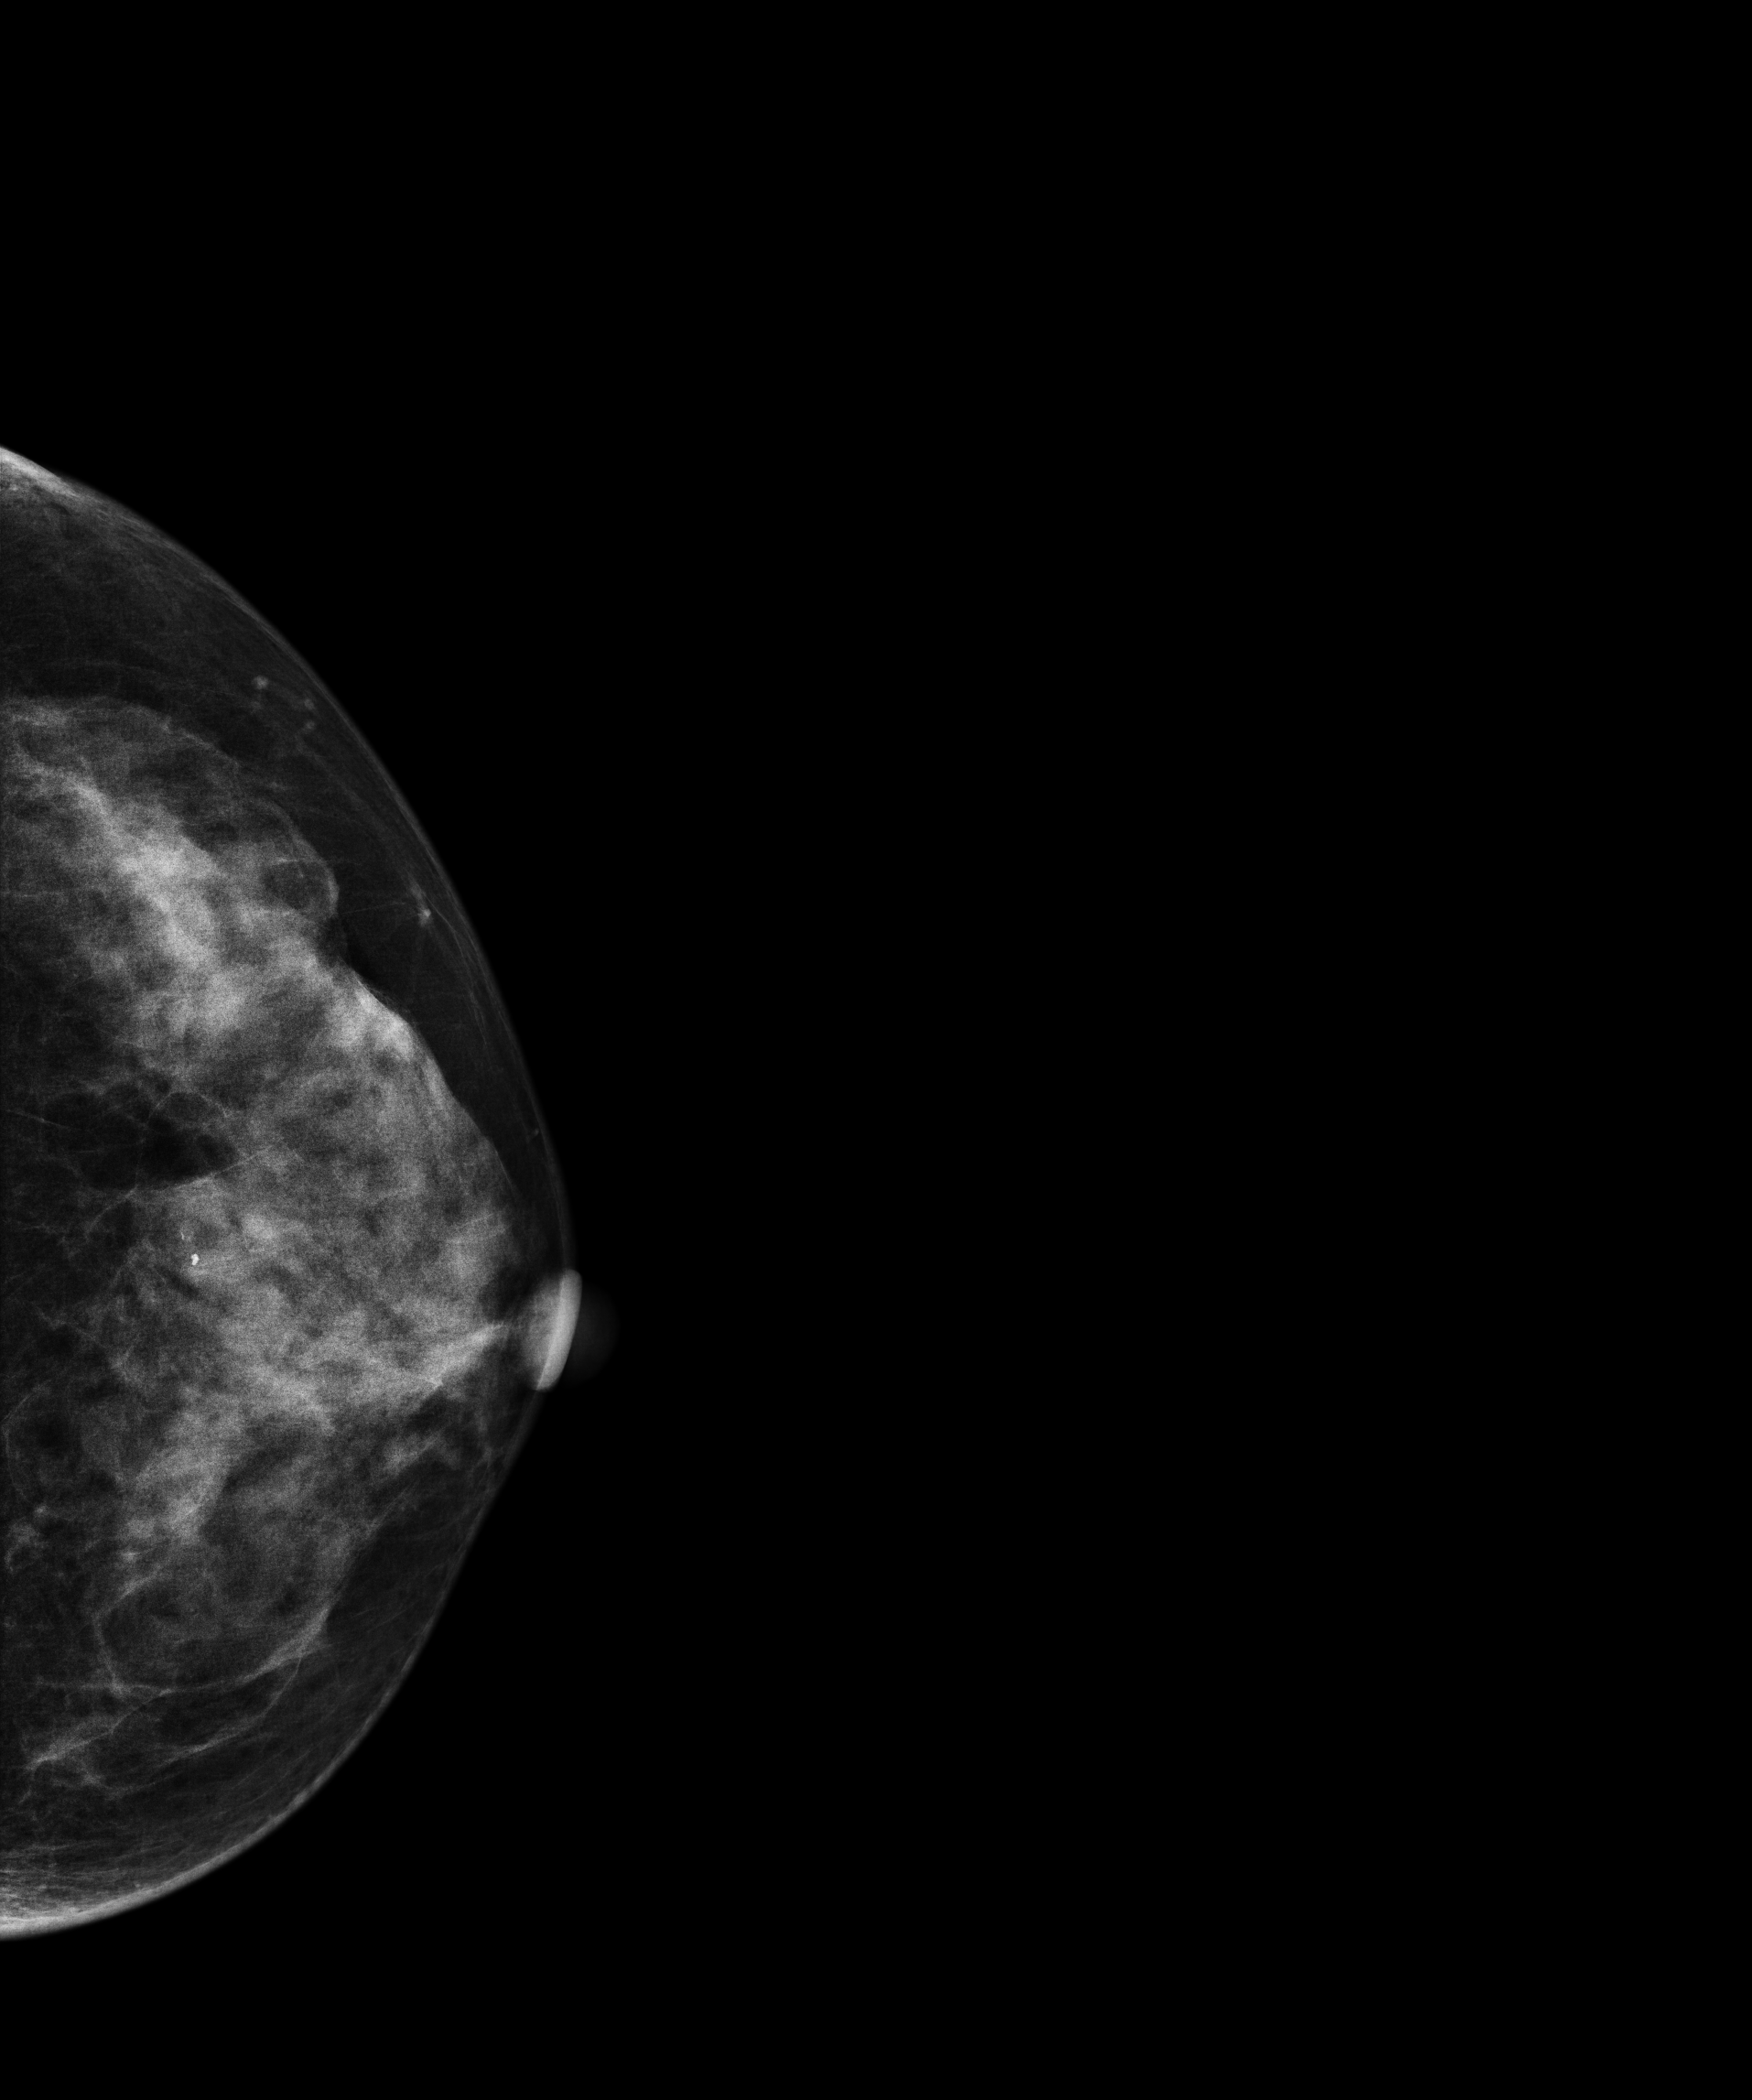
Digital mammography. Left breast, CC projection. Patient age 51.
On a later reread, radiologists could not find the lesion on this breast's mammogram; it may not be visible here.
This breast has a mass and calcifications, pathology-confirmed benign.